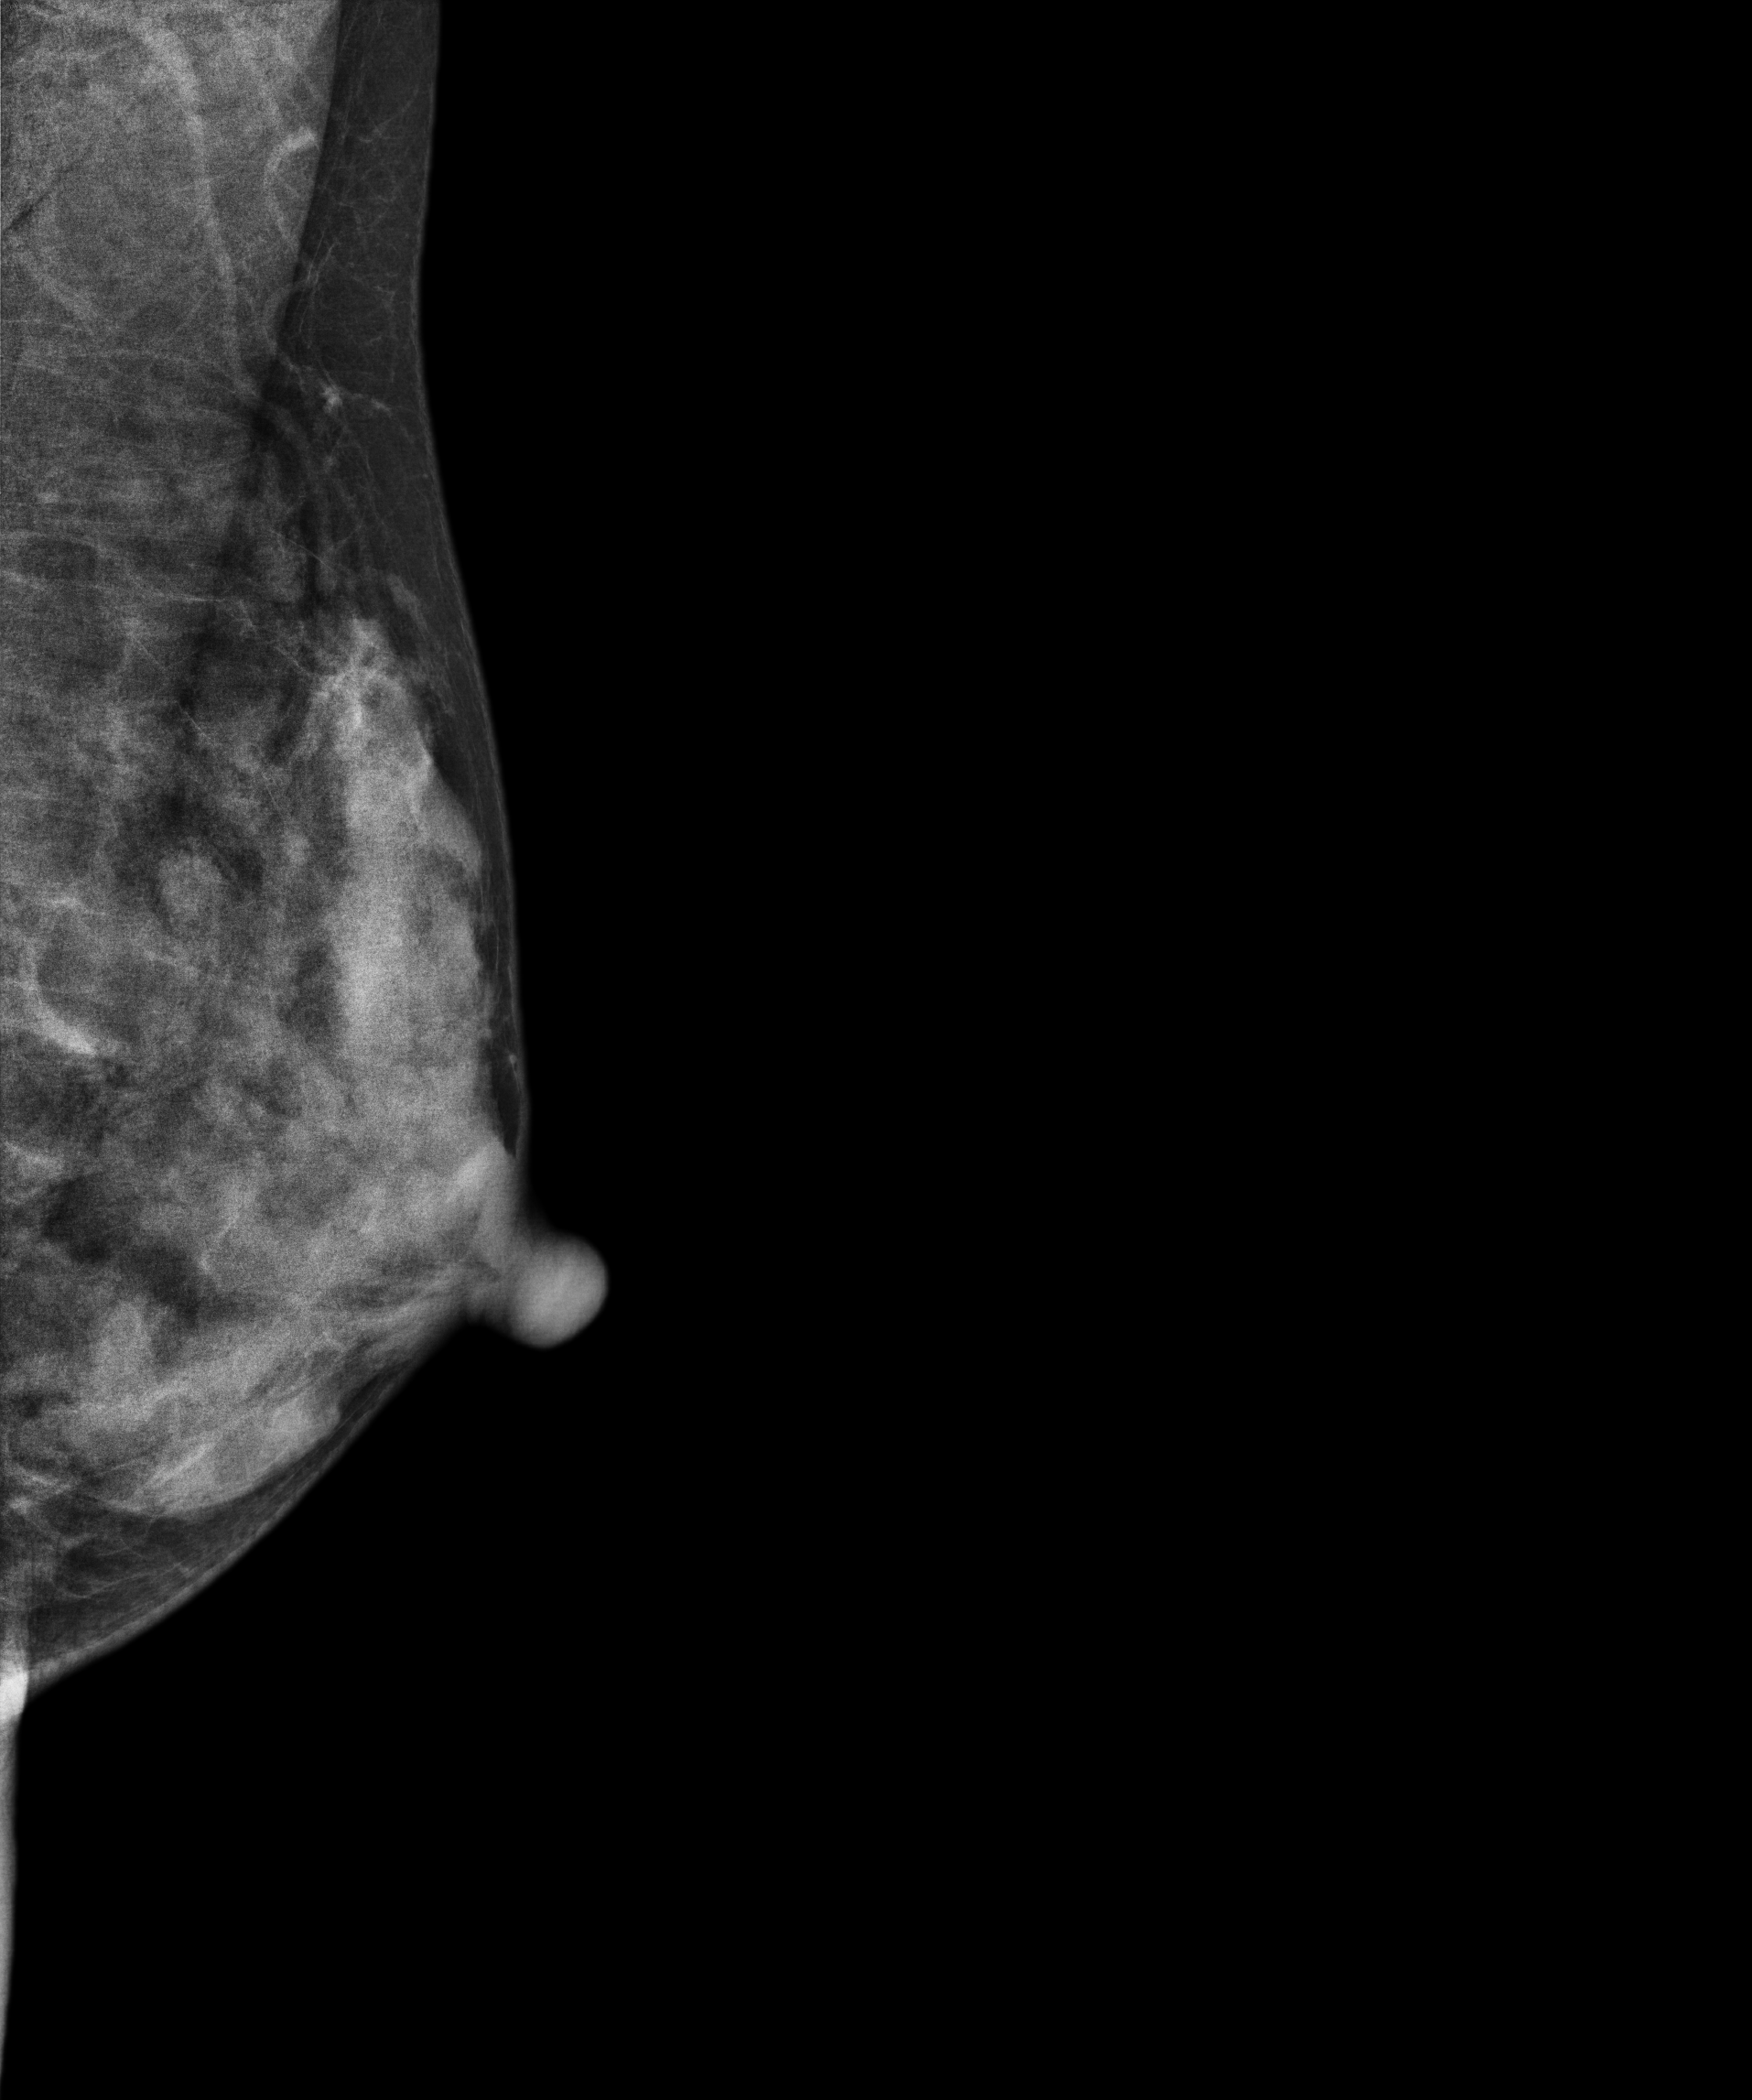
Left-breast mammogram, MLO. 44 y/o patient.
Contralateral breast — no documented abnormality on this side.